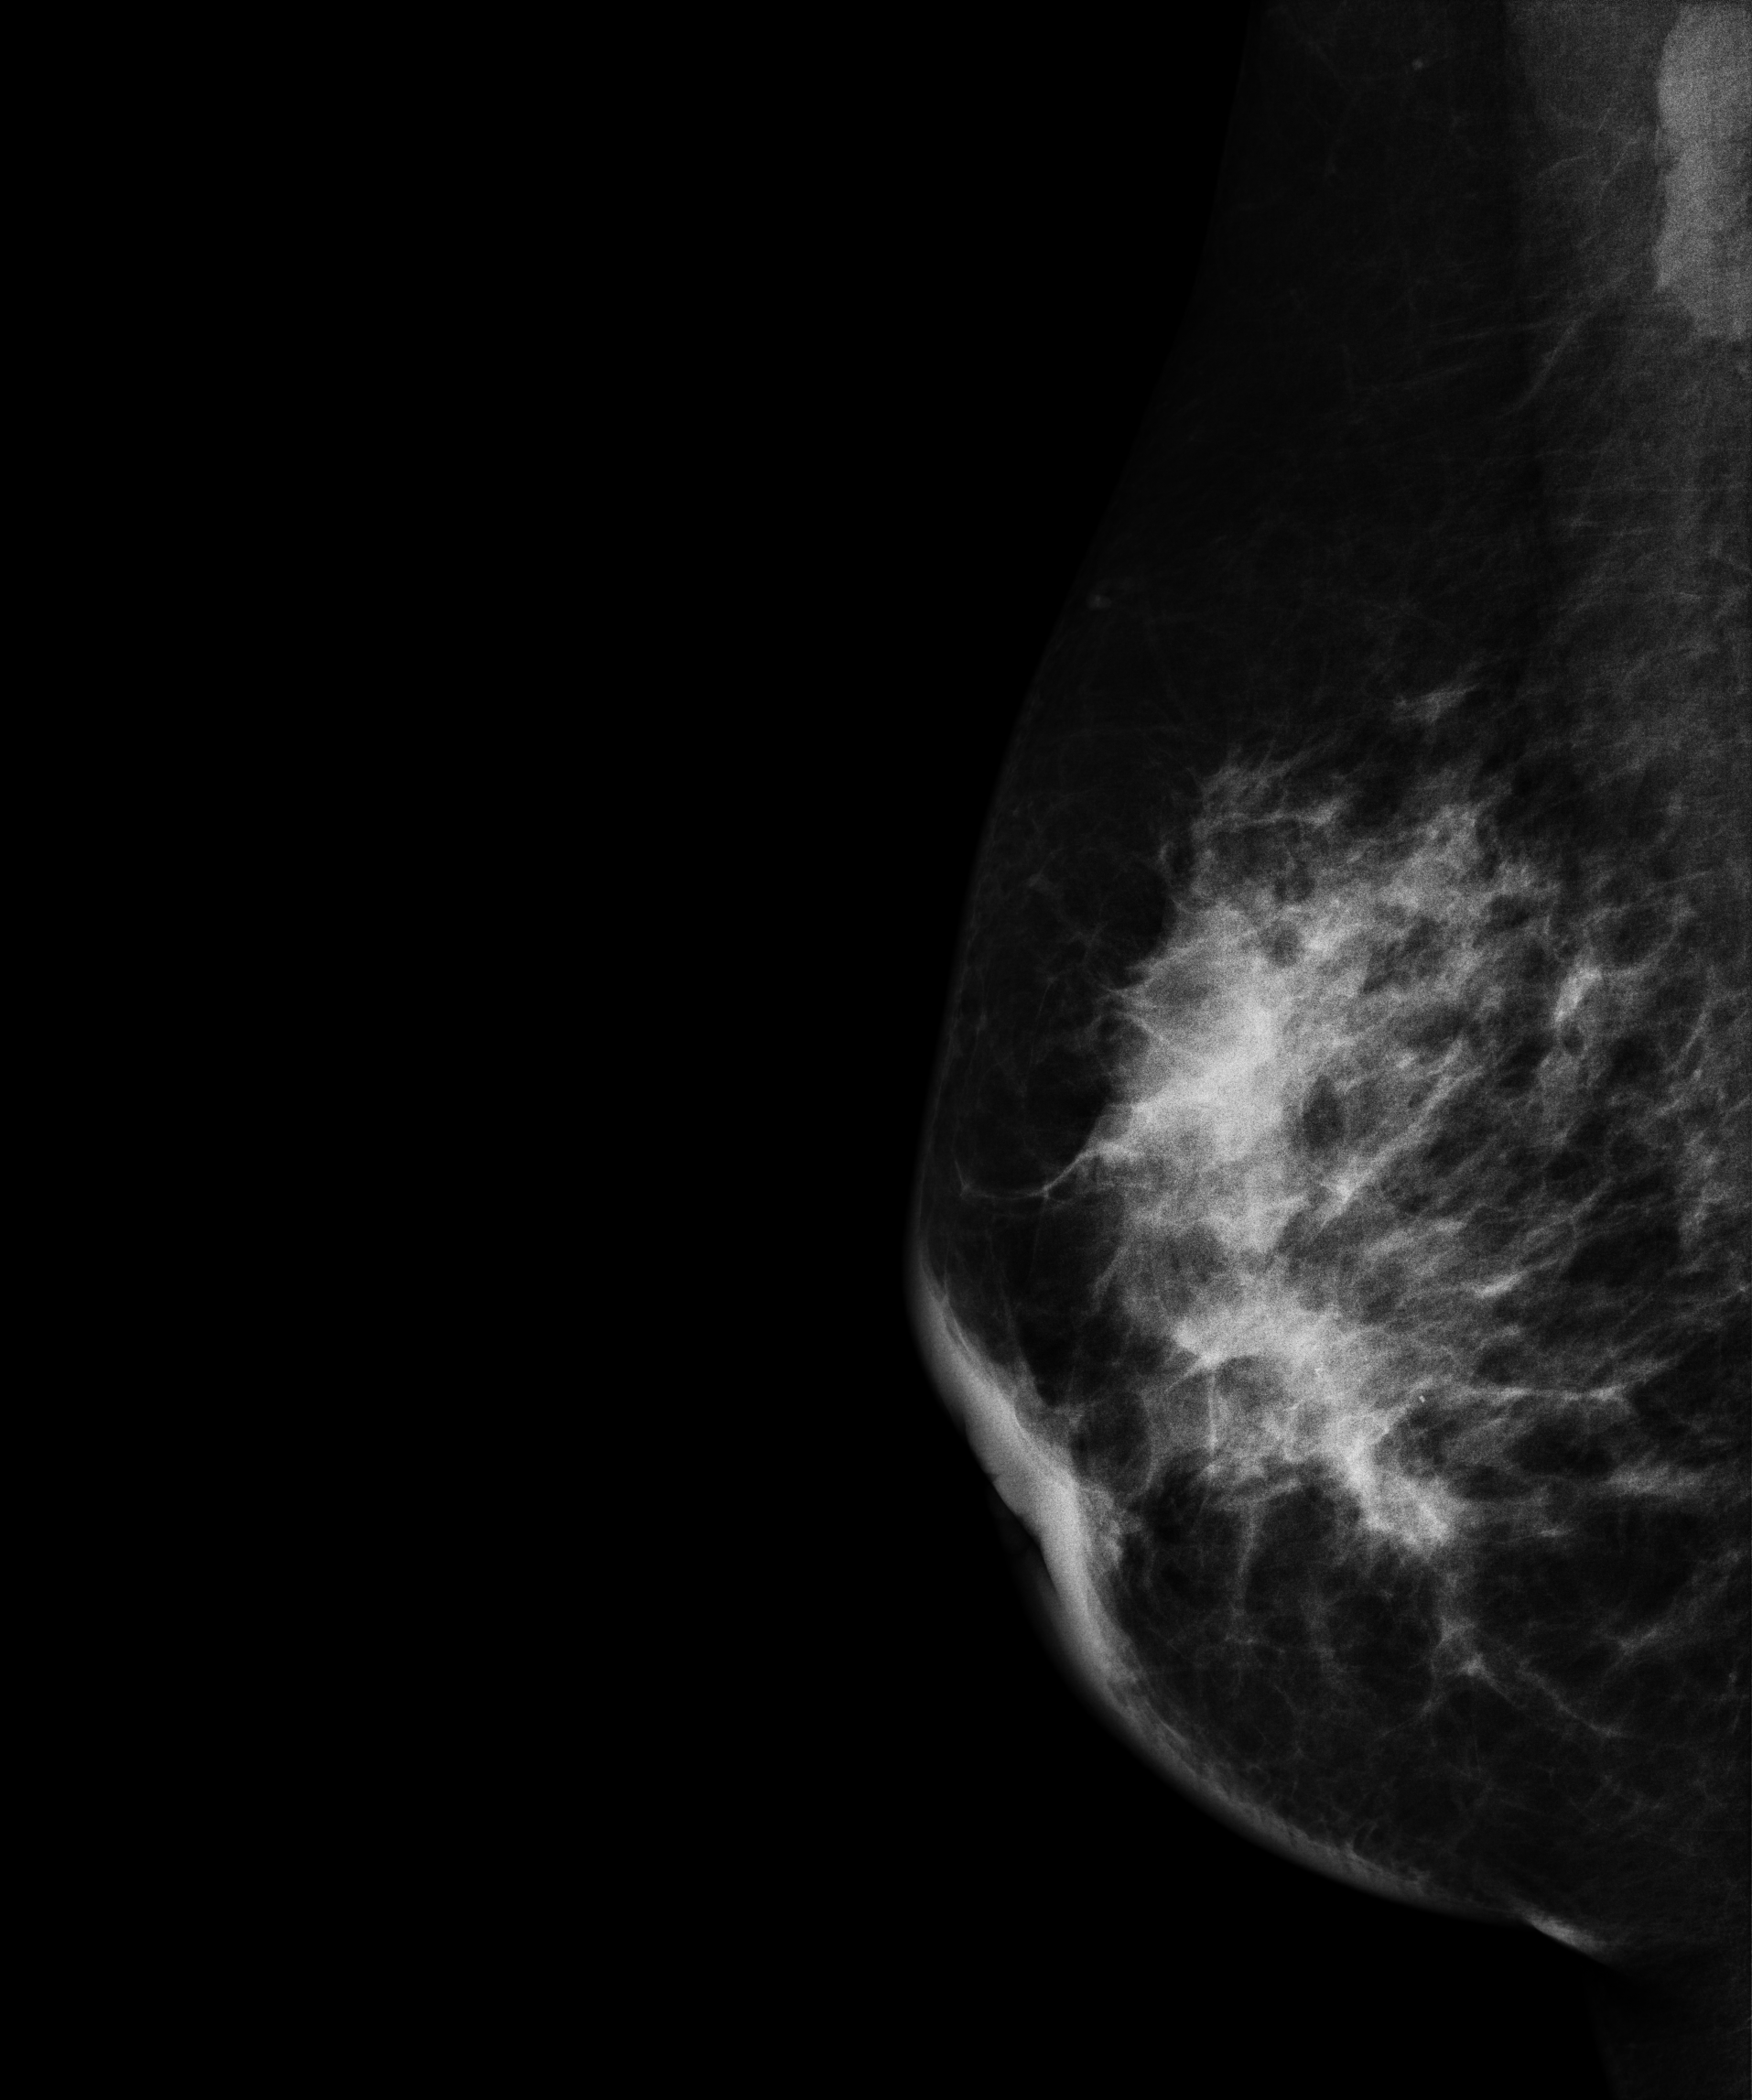
Mammogram — right MLO. 52-year-old patient.
This breast has a mass and calcifications, pathology-confirmed malignant.